Mammogram — right CC. Patient age 59.
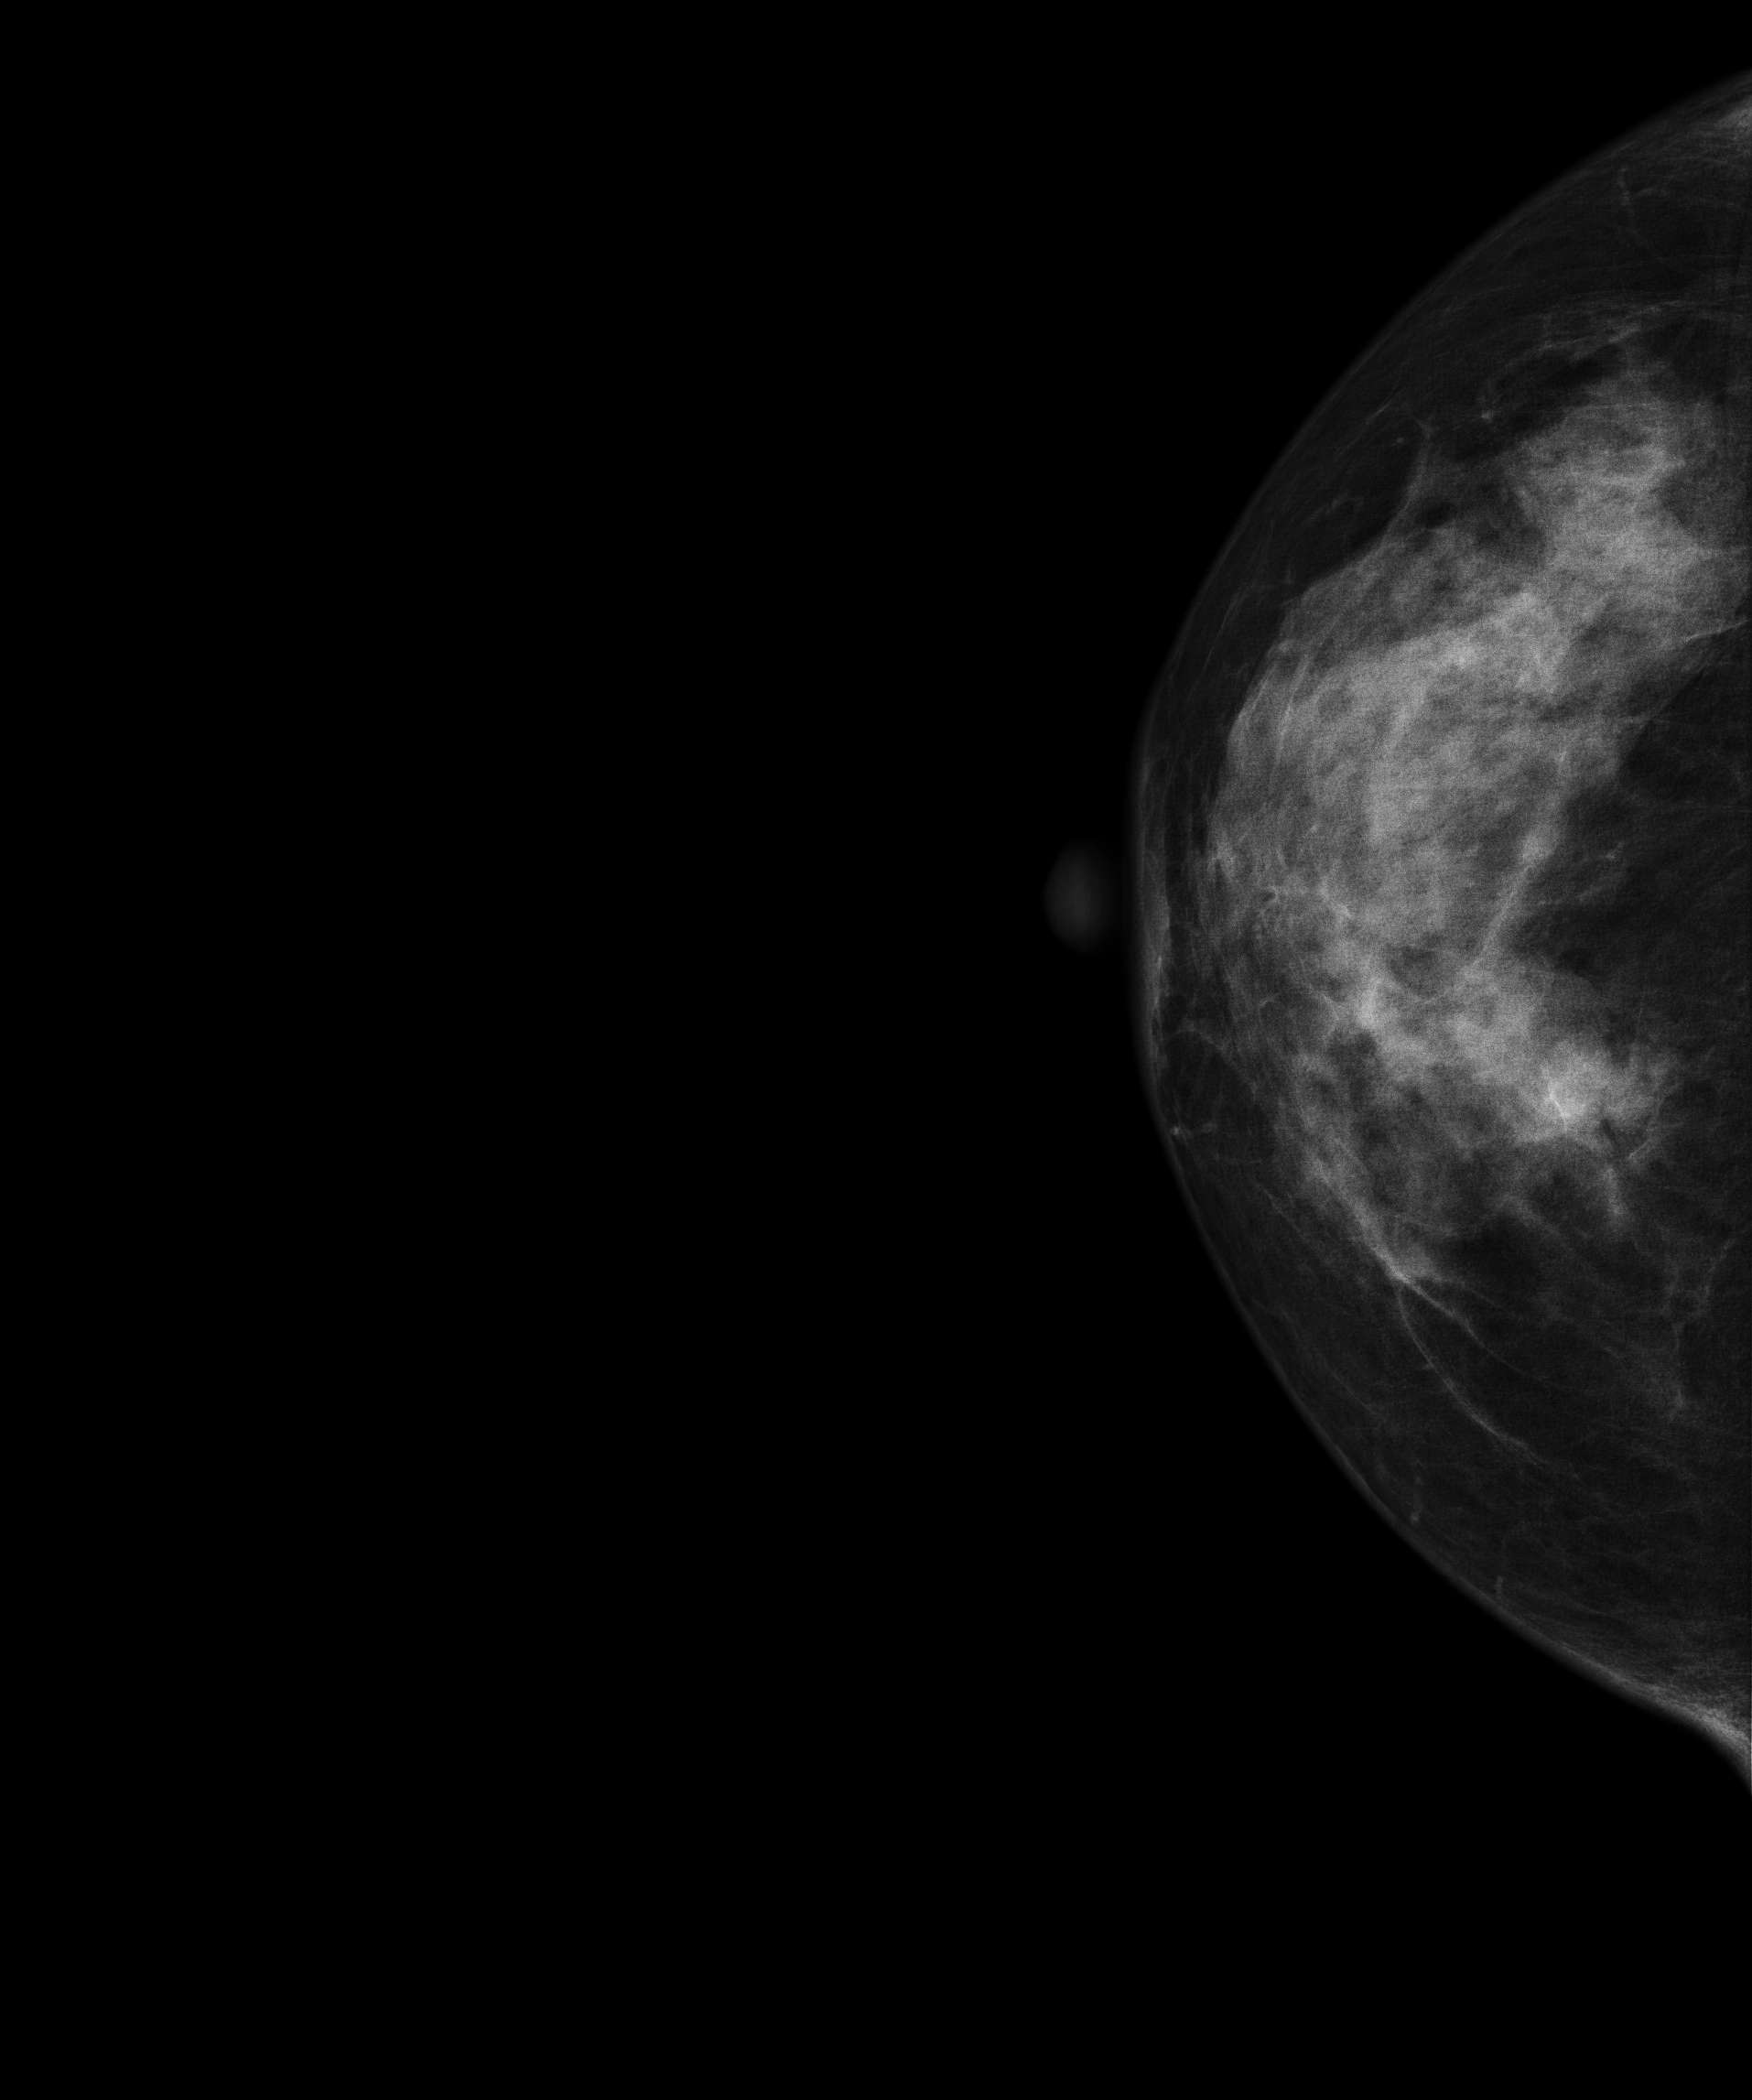
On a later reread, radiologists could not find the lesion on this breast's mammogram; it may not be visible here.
This breast has a mass, biopsy-proven benign.